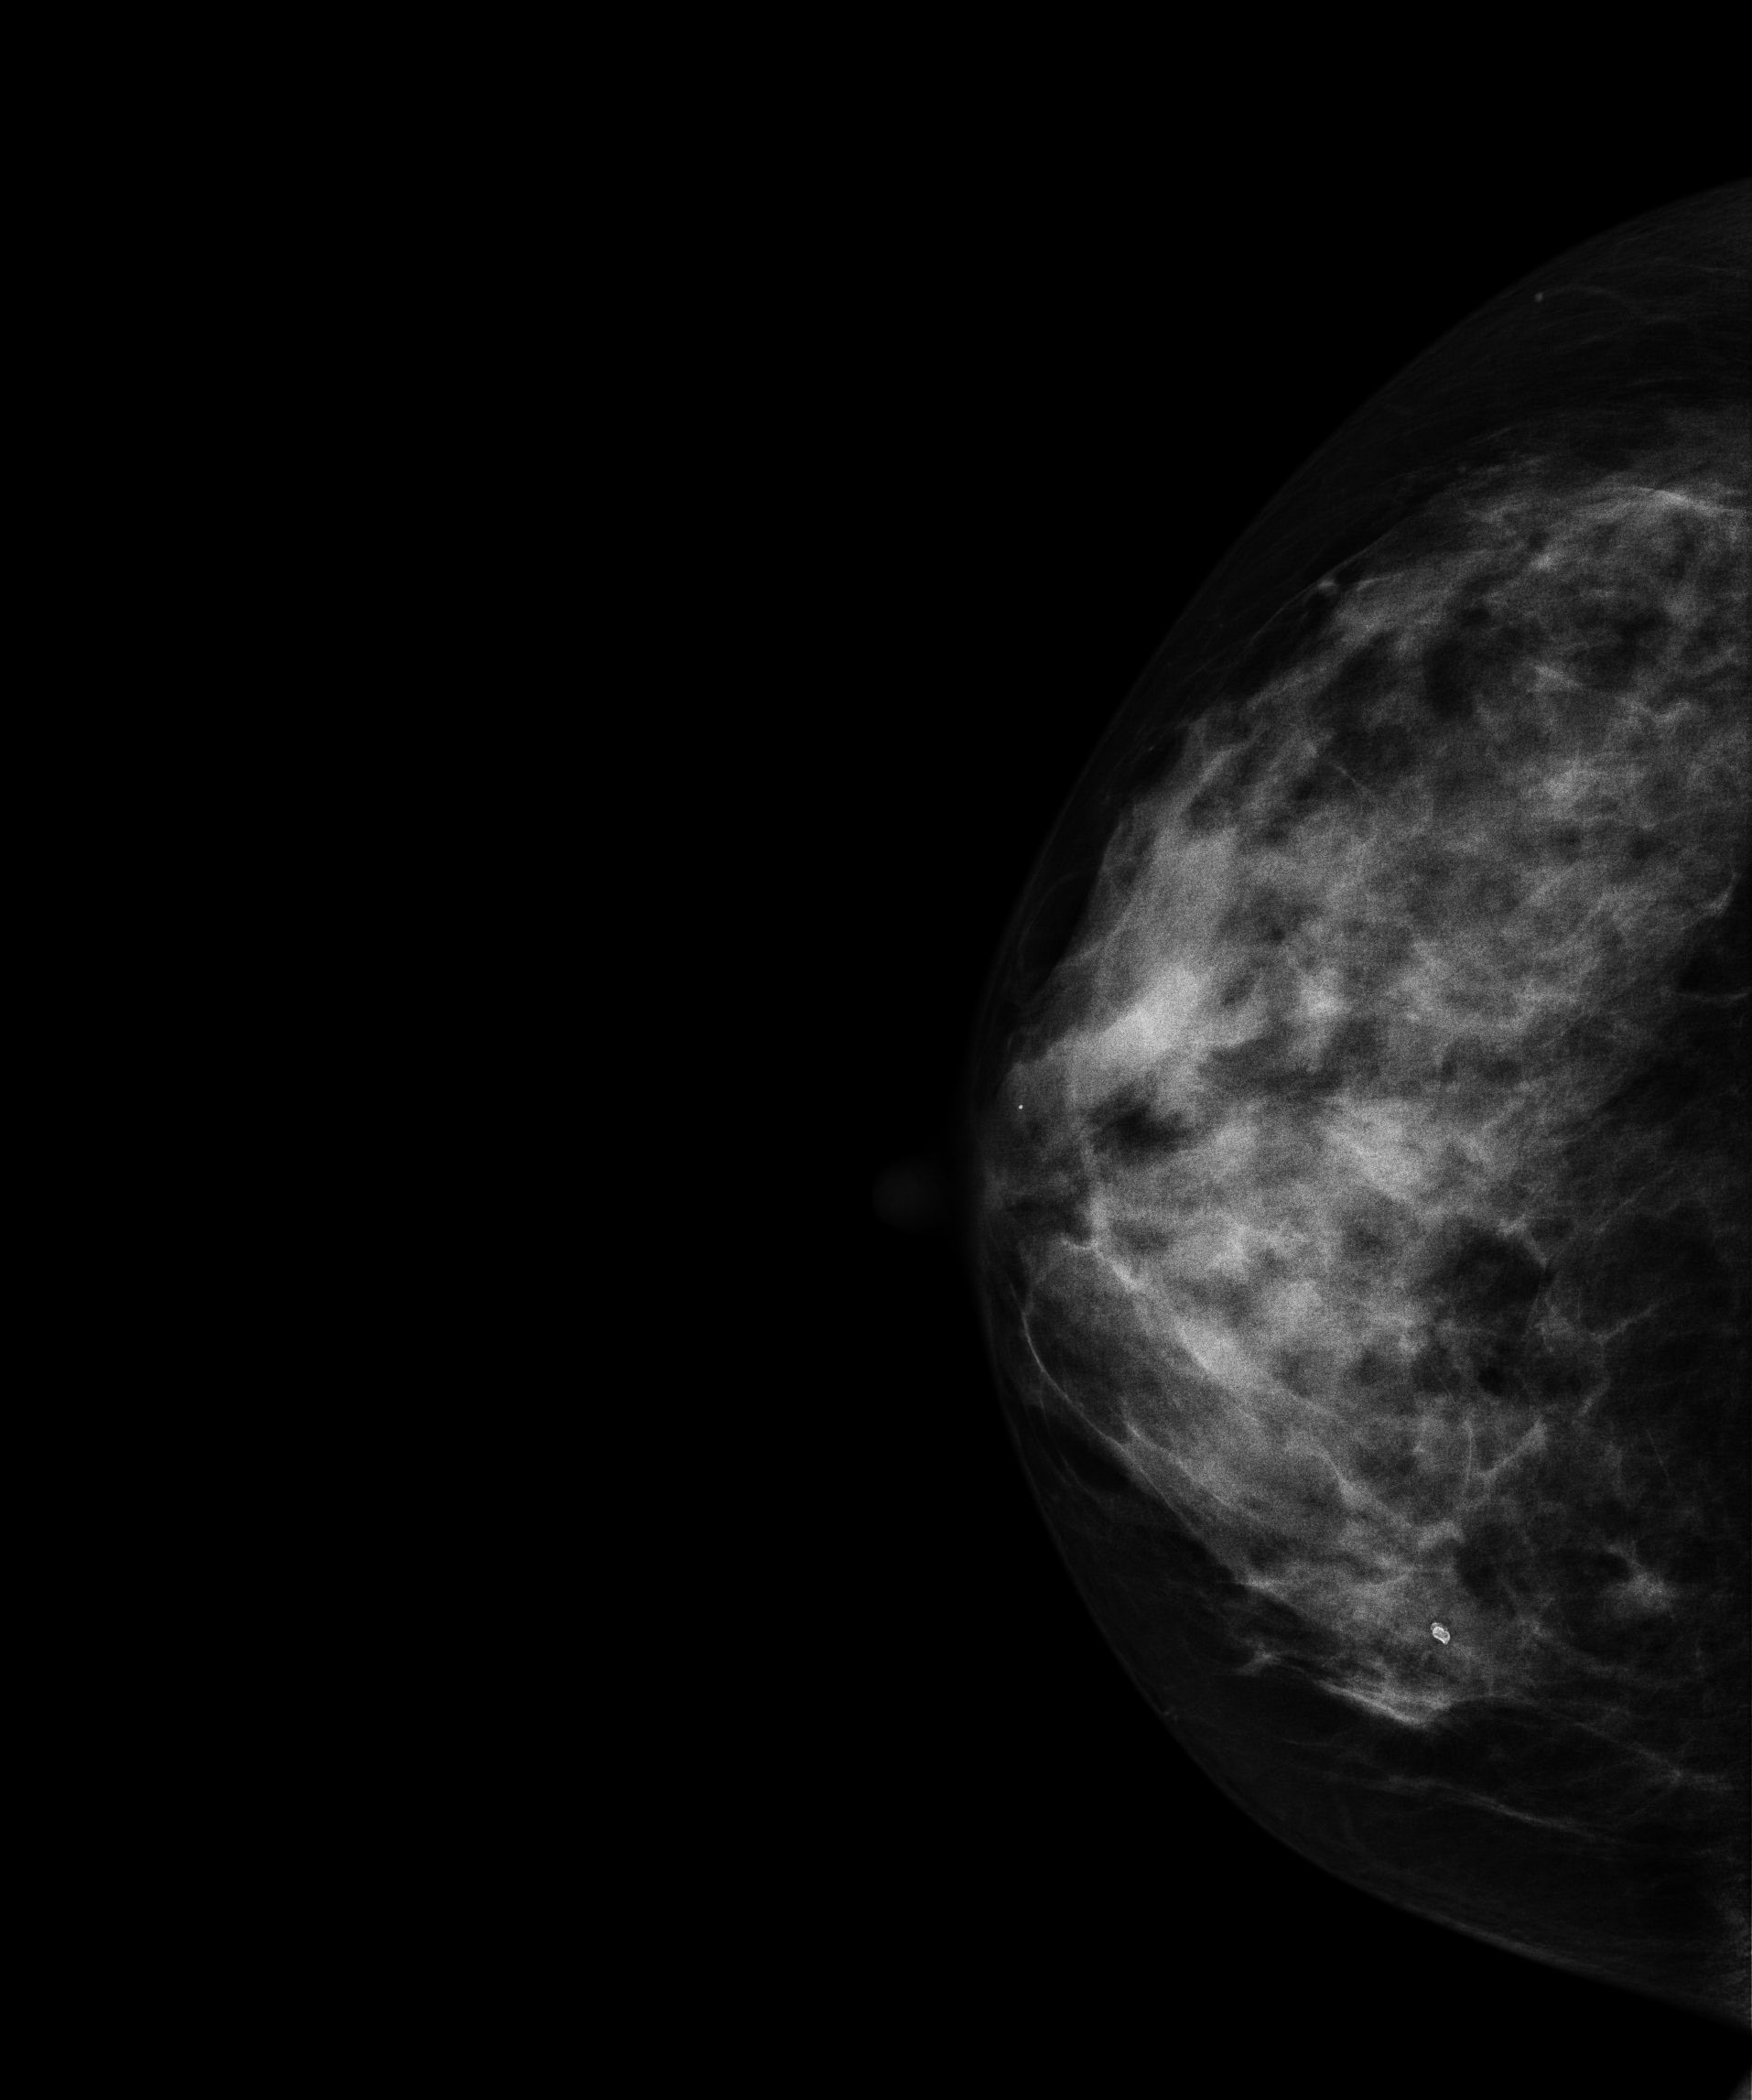
Digital mammography. Right breast, CC projection. 56 y/o patient.
Contralateral breast — no documented abnormality on this side.